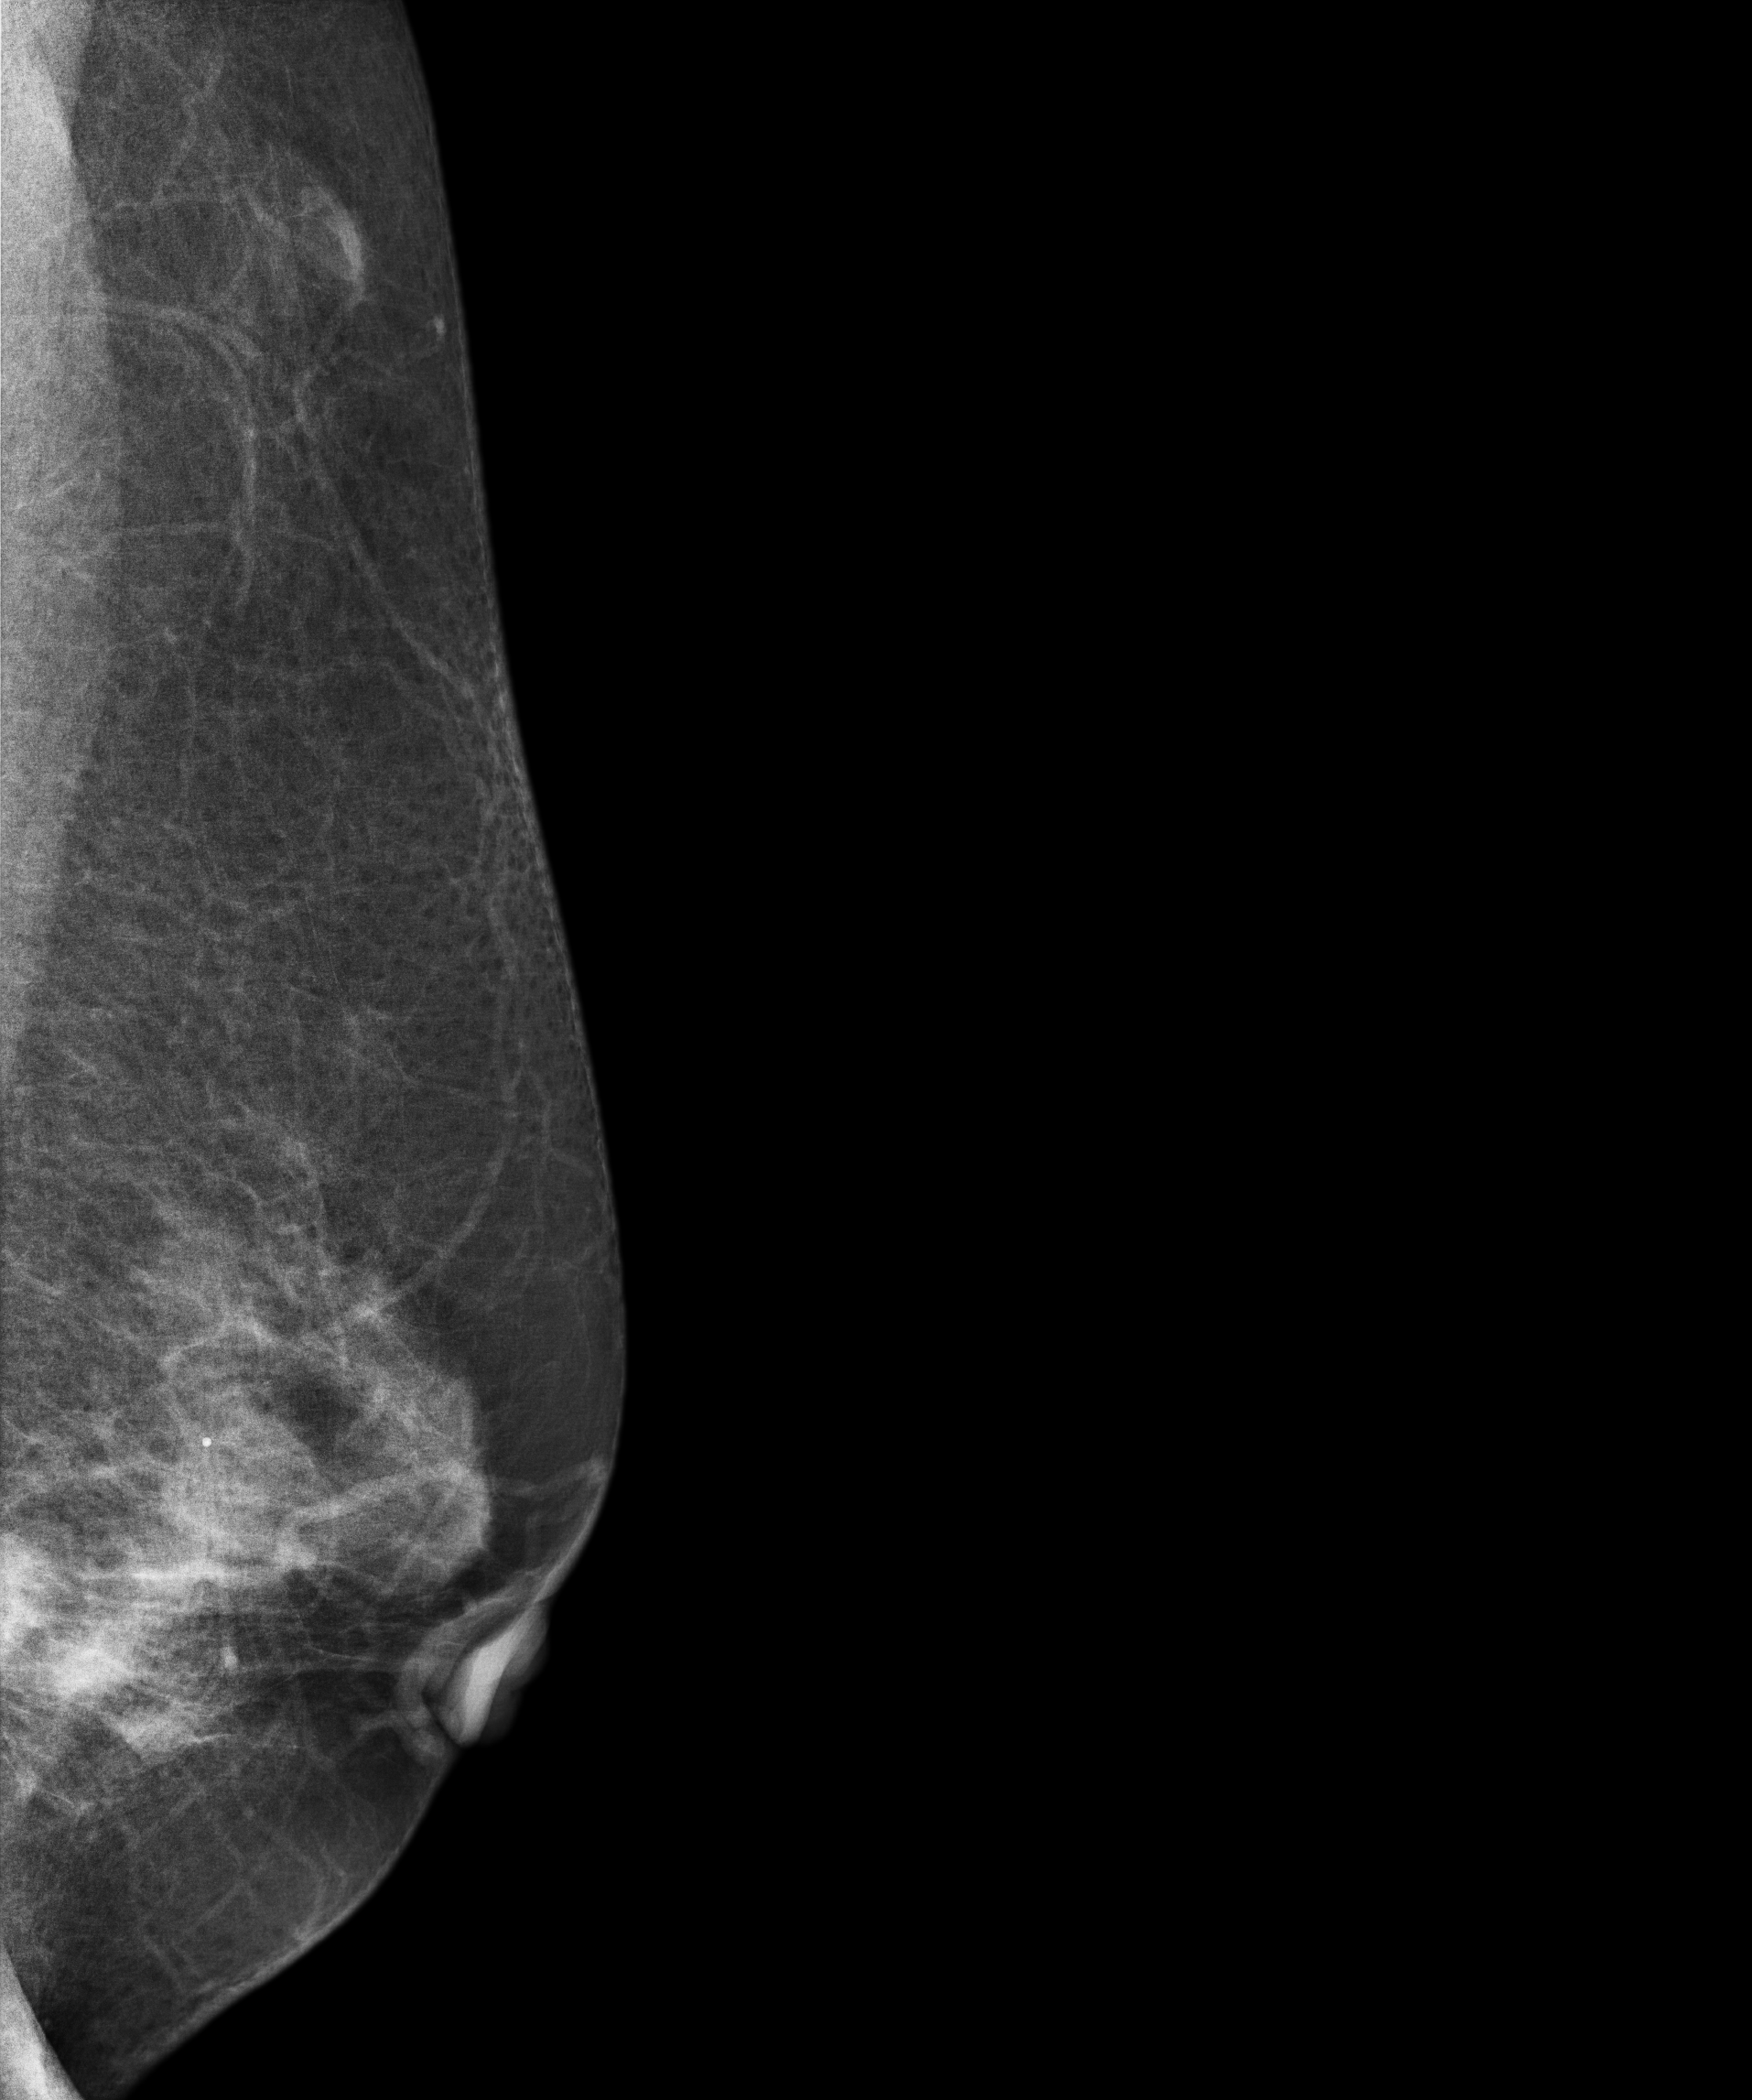
Mammogram, left breast, medio-lateral oblique view. 57-year-old patient.
This breast has a mass and calcifications, histologically confirmed malignant. Molecular subtype: luminal A.